Mammogram, left breast, cranio-caudal view. Patient age 34.
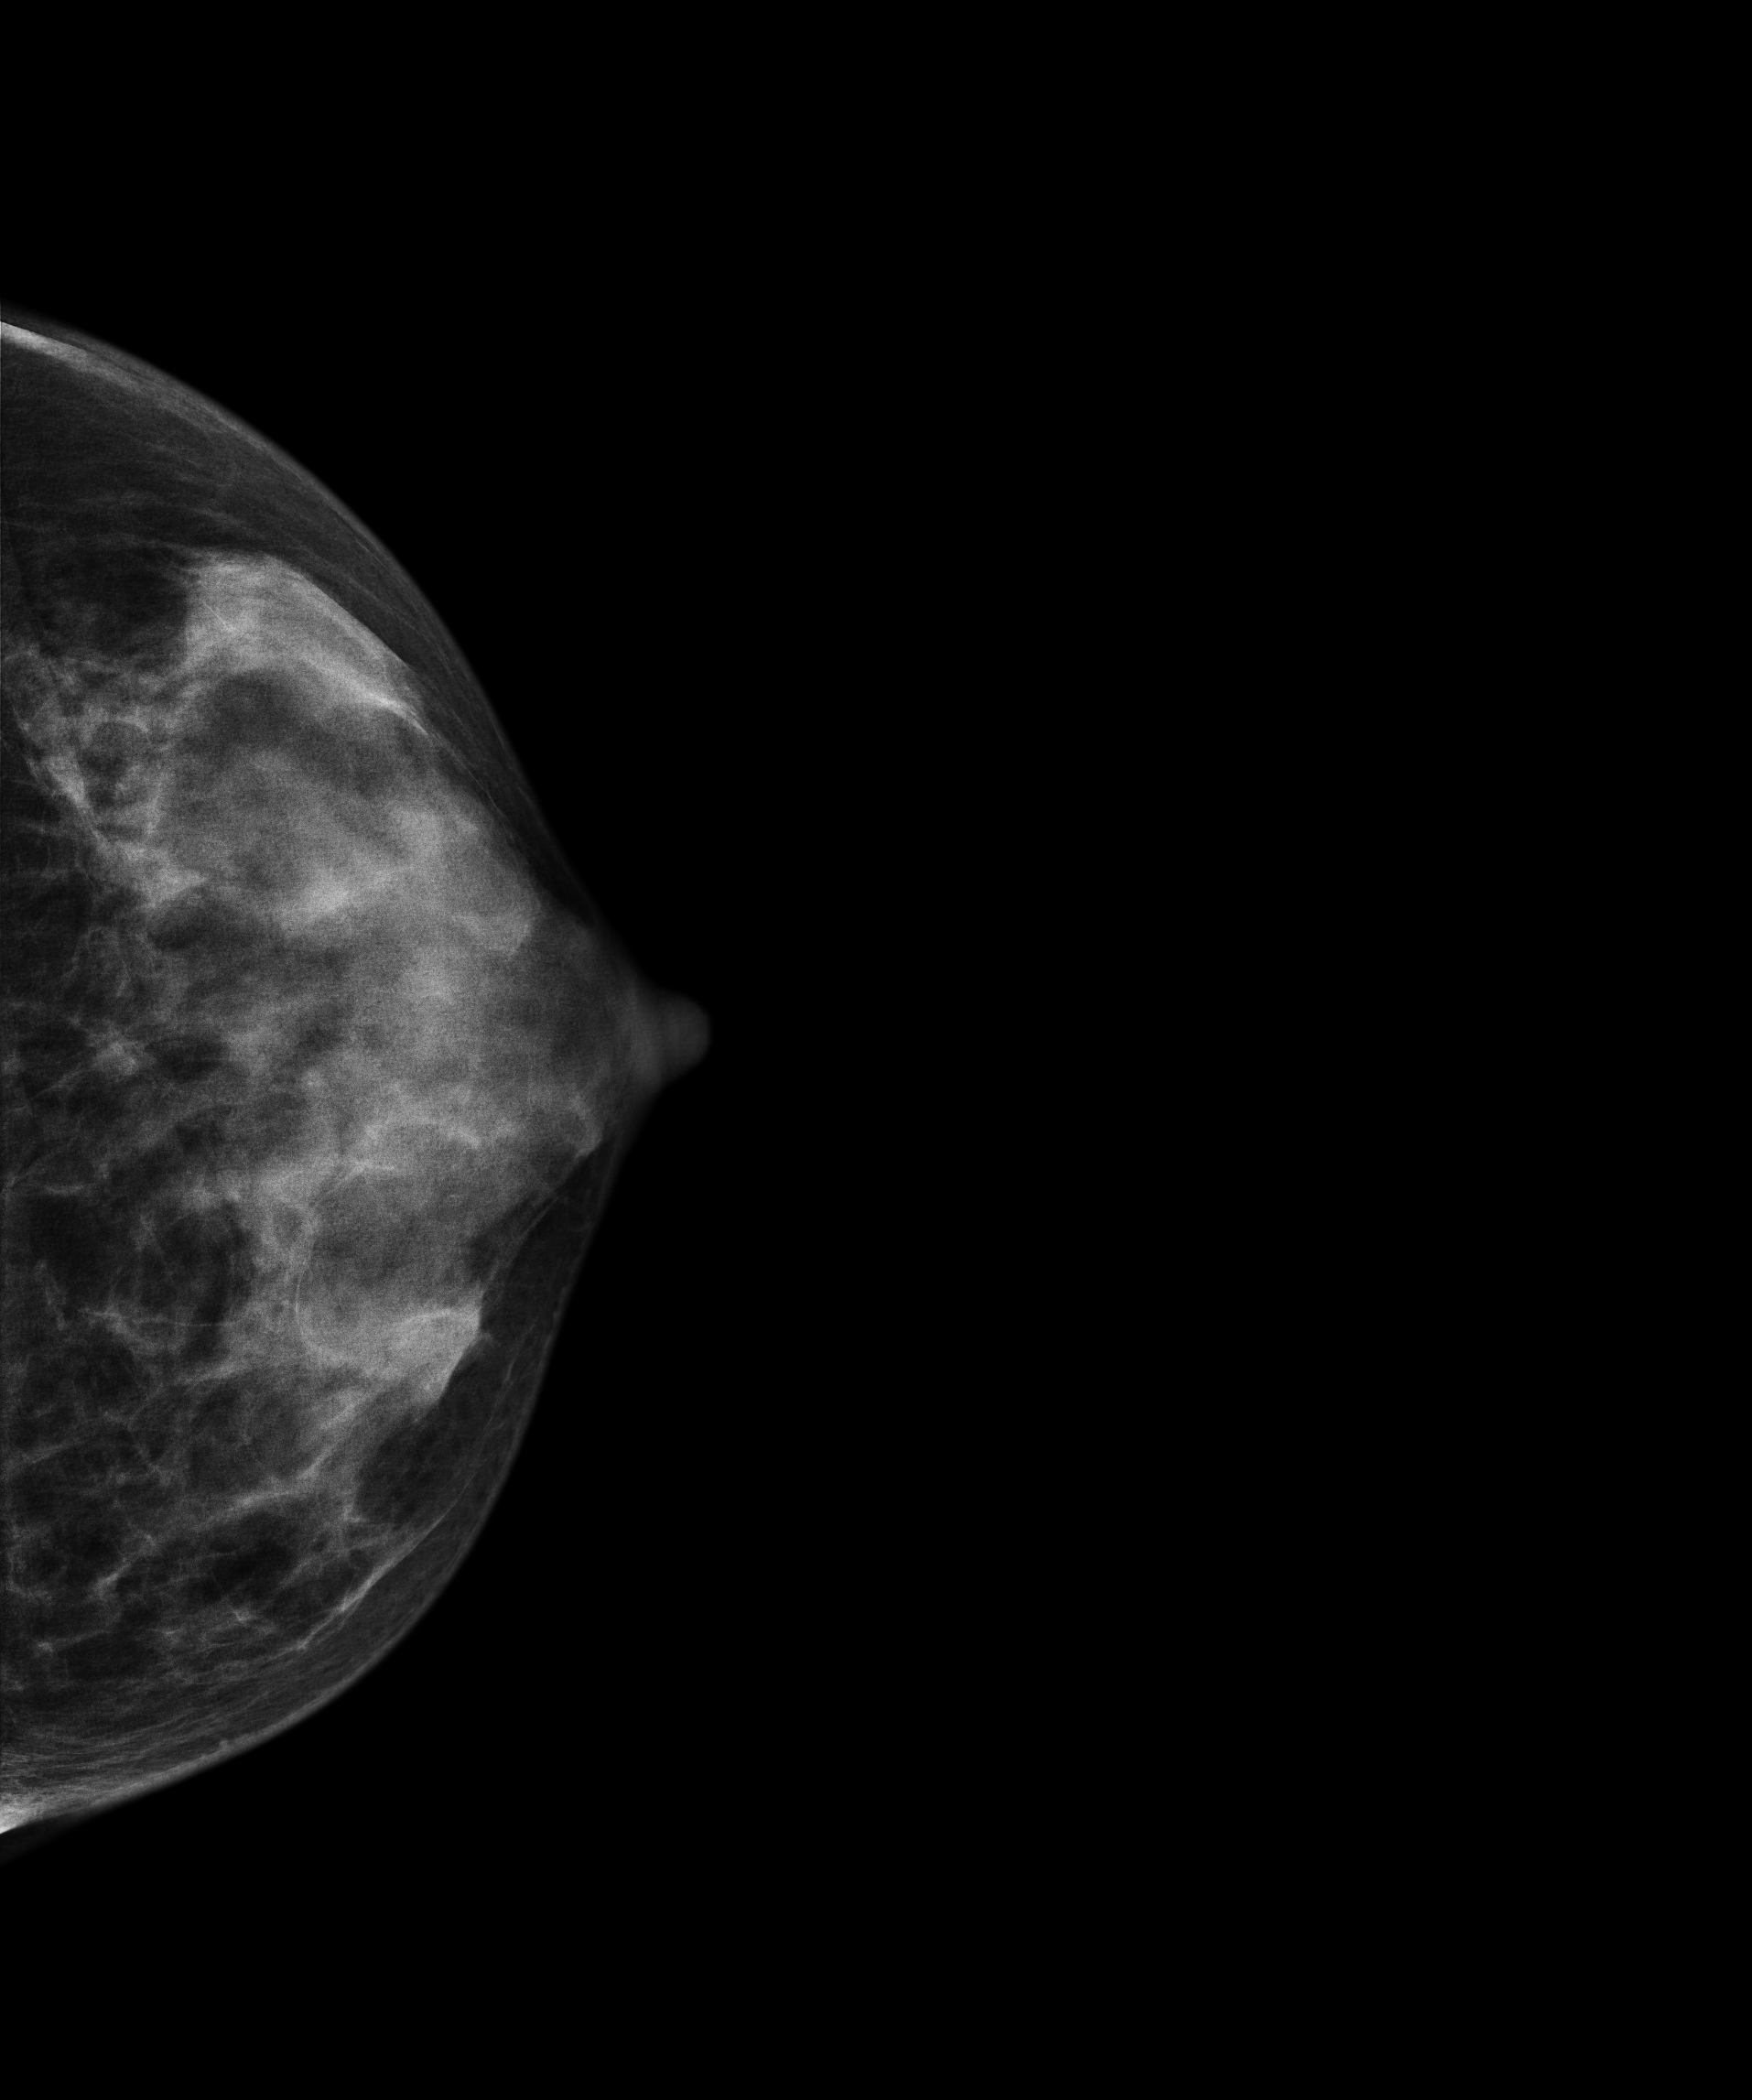
Contralateral breast — no documented abnormality on this side.